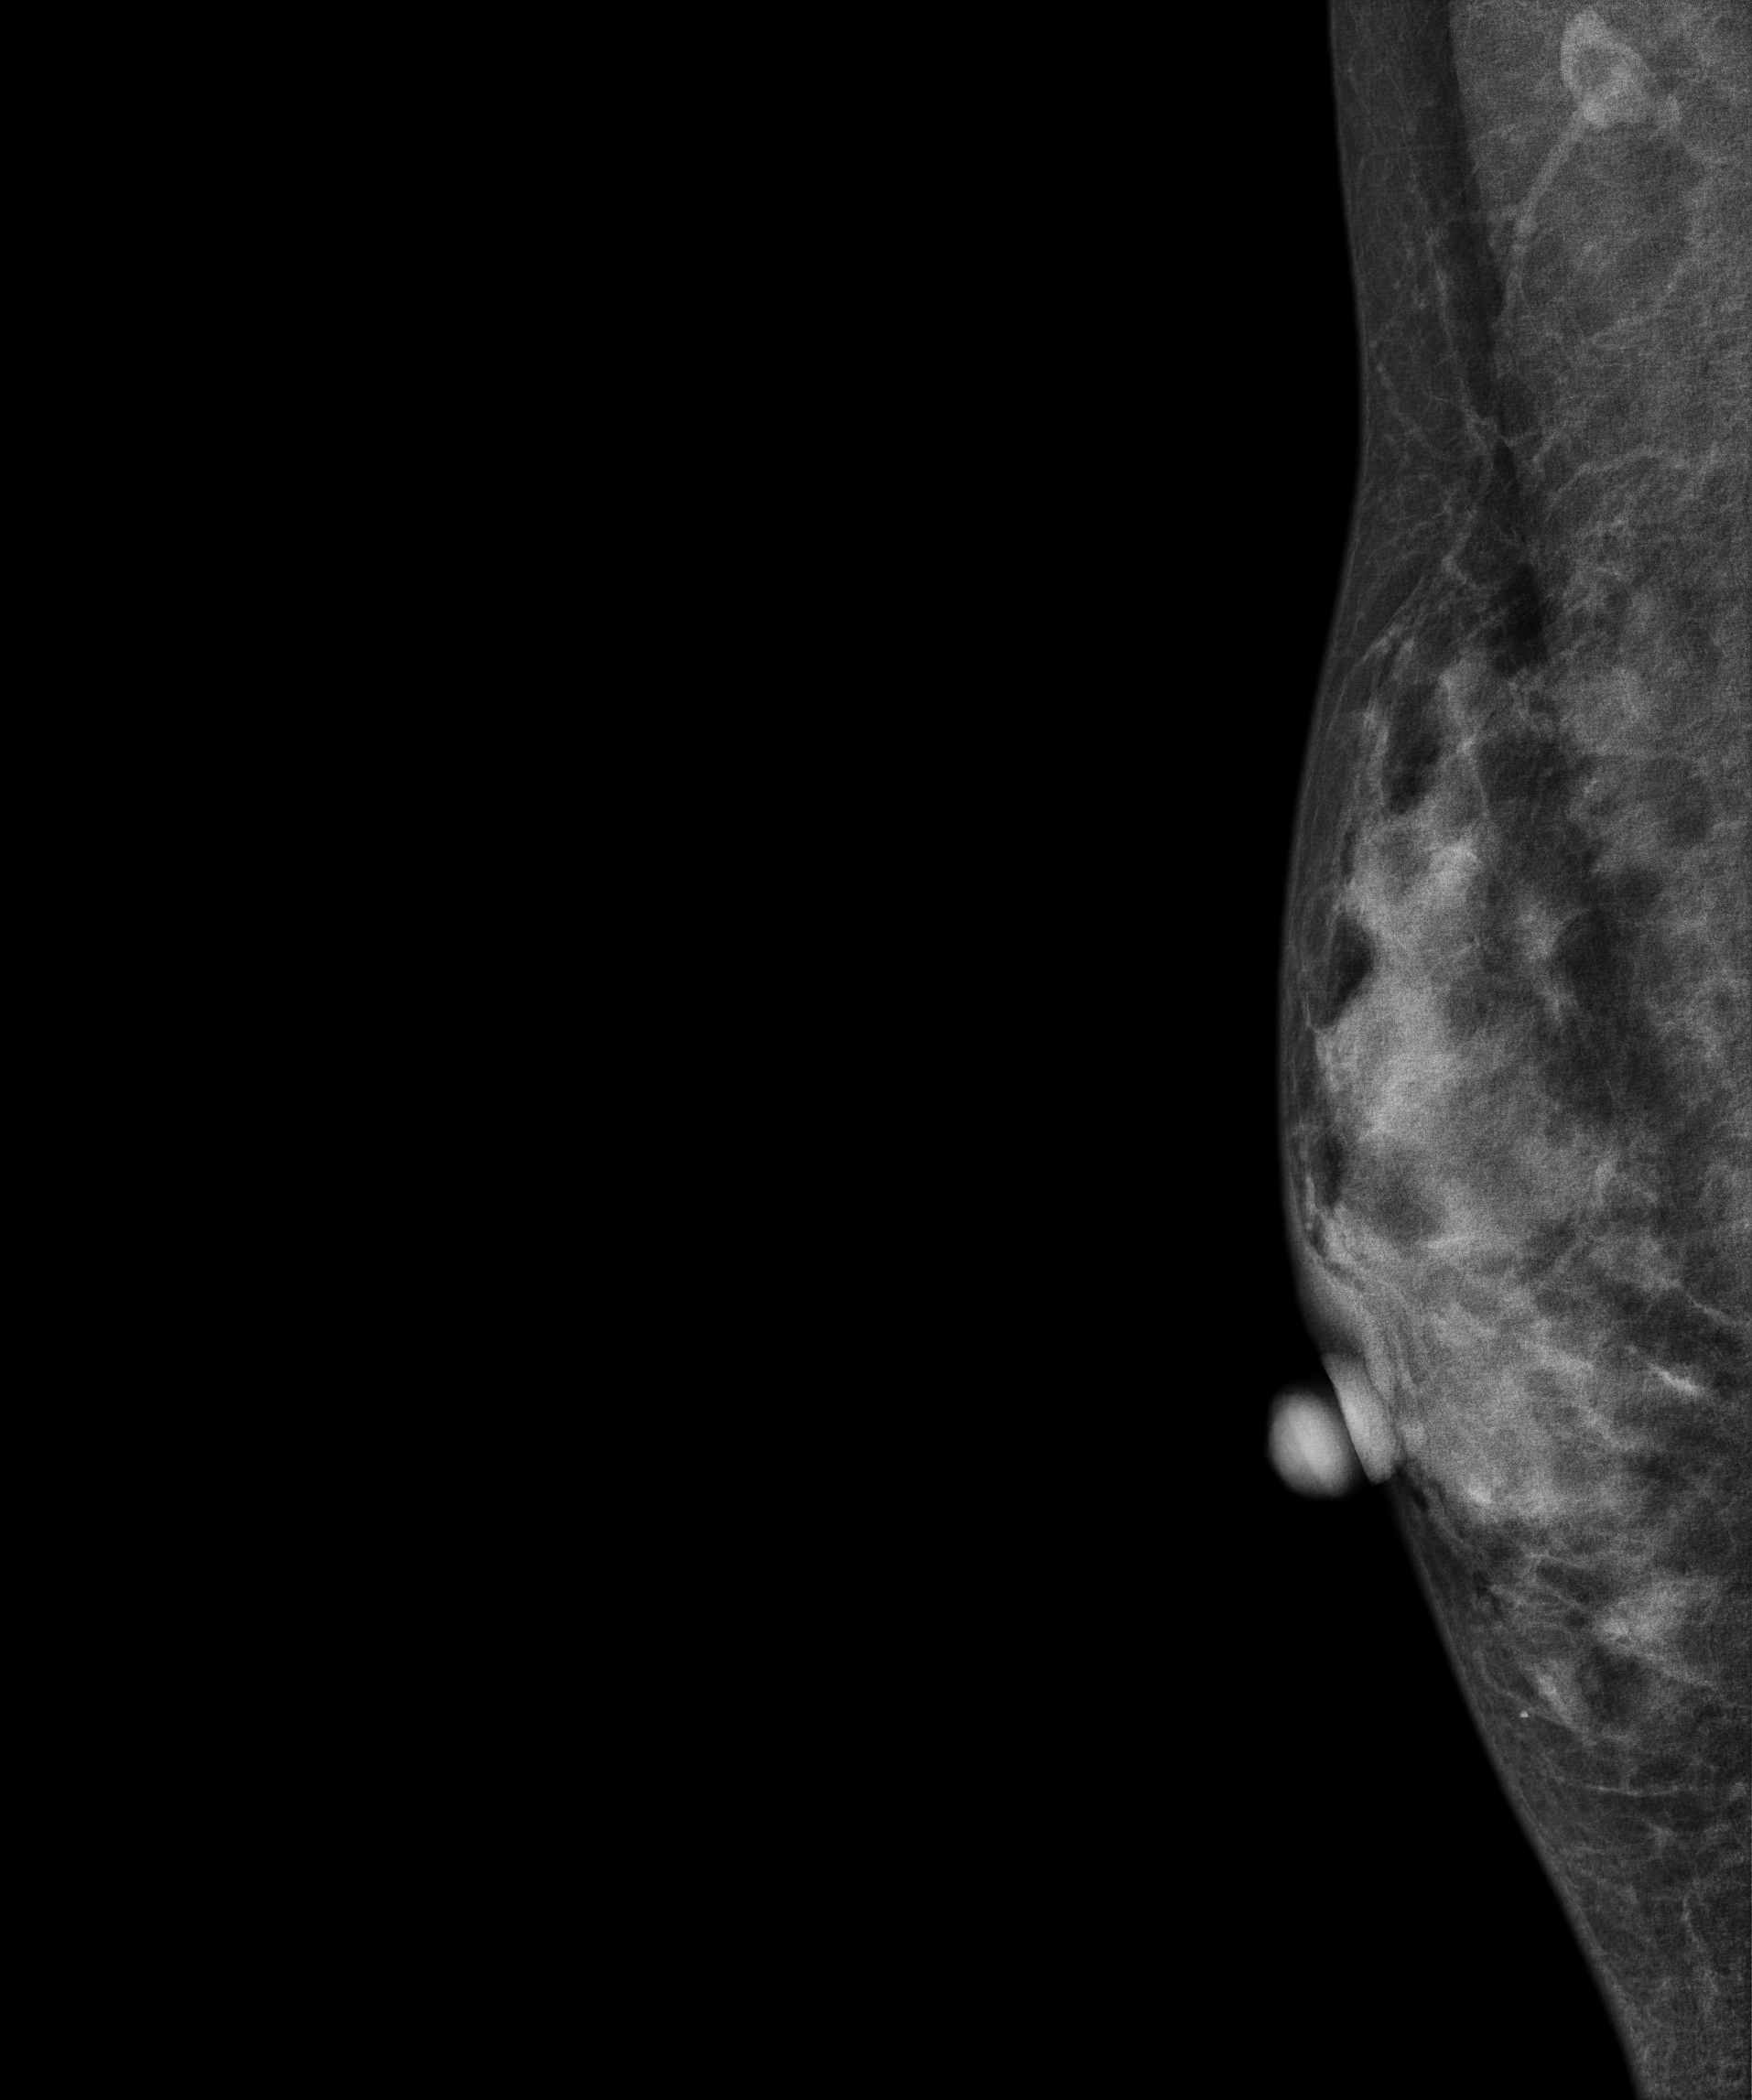
Digital mammography. Right breast, medio-lateral oblique projection. Patient age 44.
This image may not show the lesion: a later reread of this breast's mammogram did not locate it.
This breast has a mass, biopsy-proven malignant.